Mammogram — right CC. 51 y/o patient.
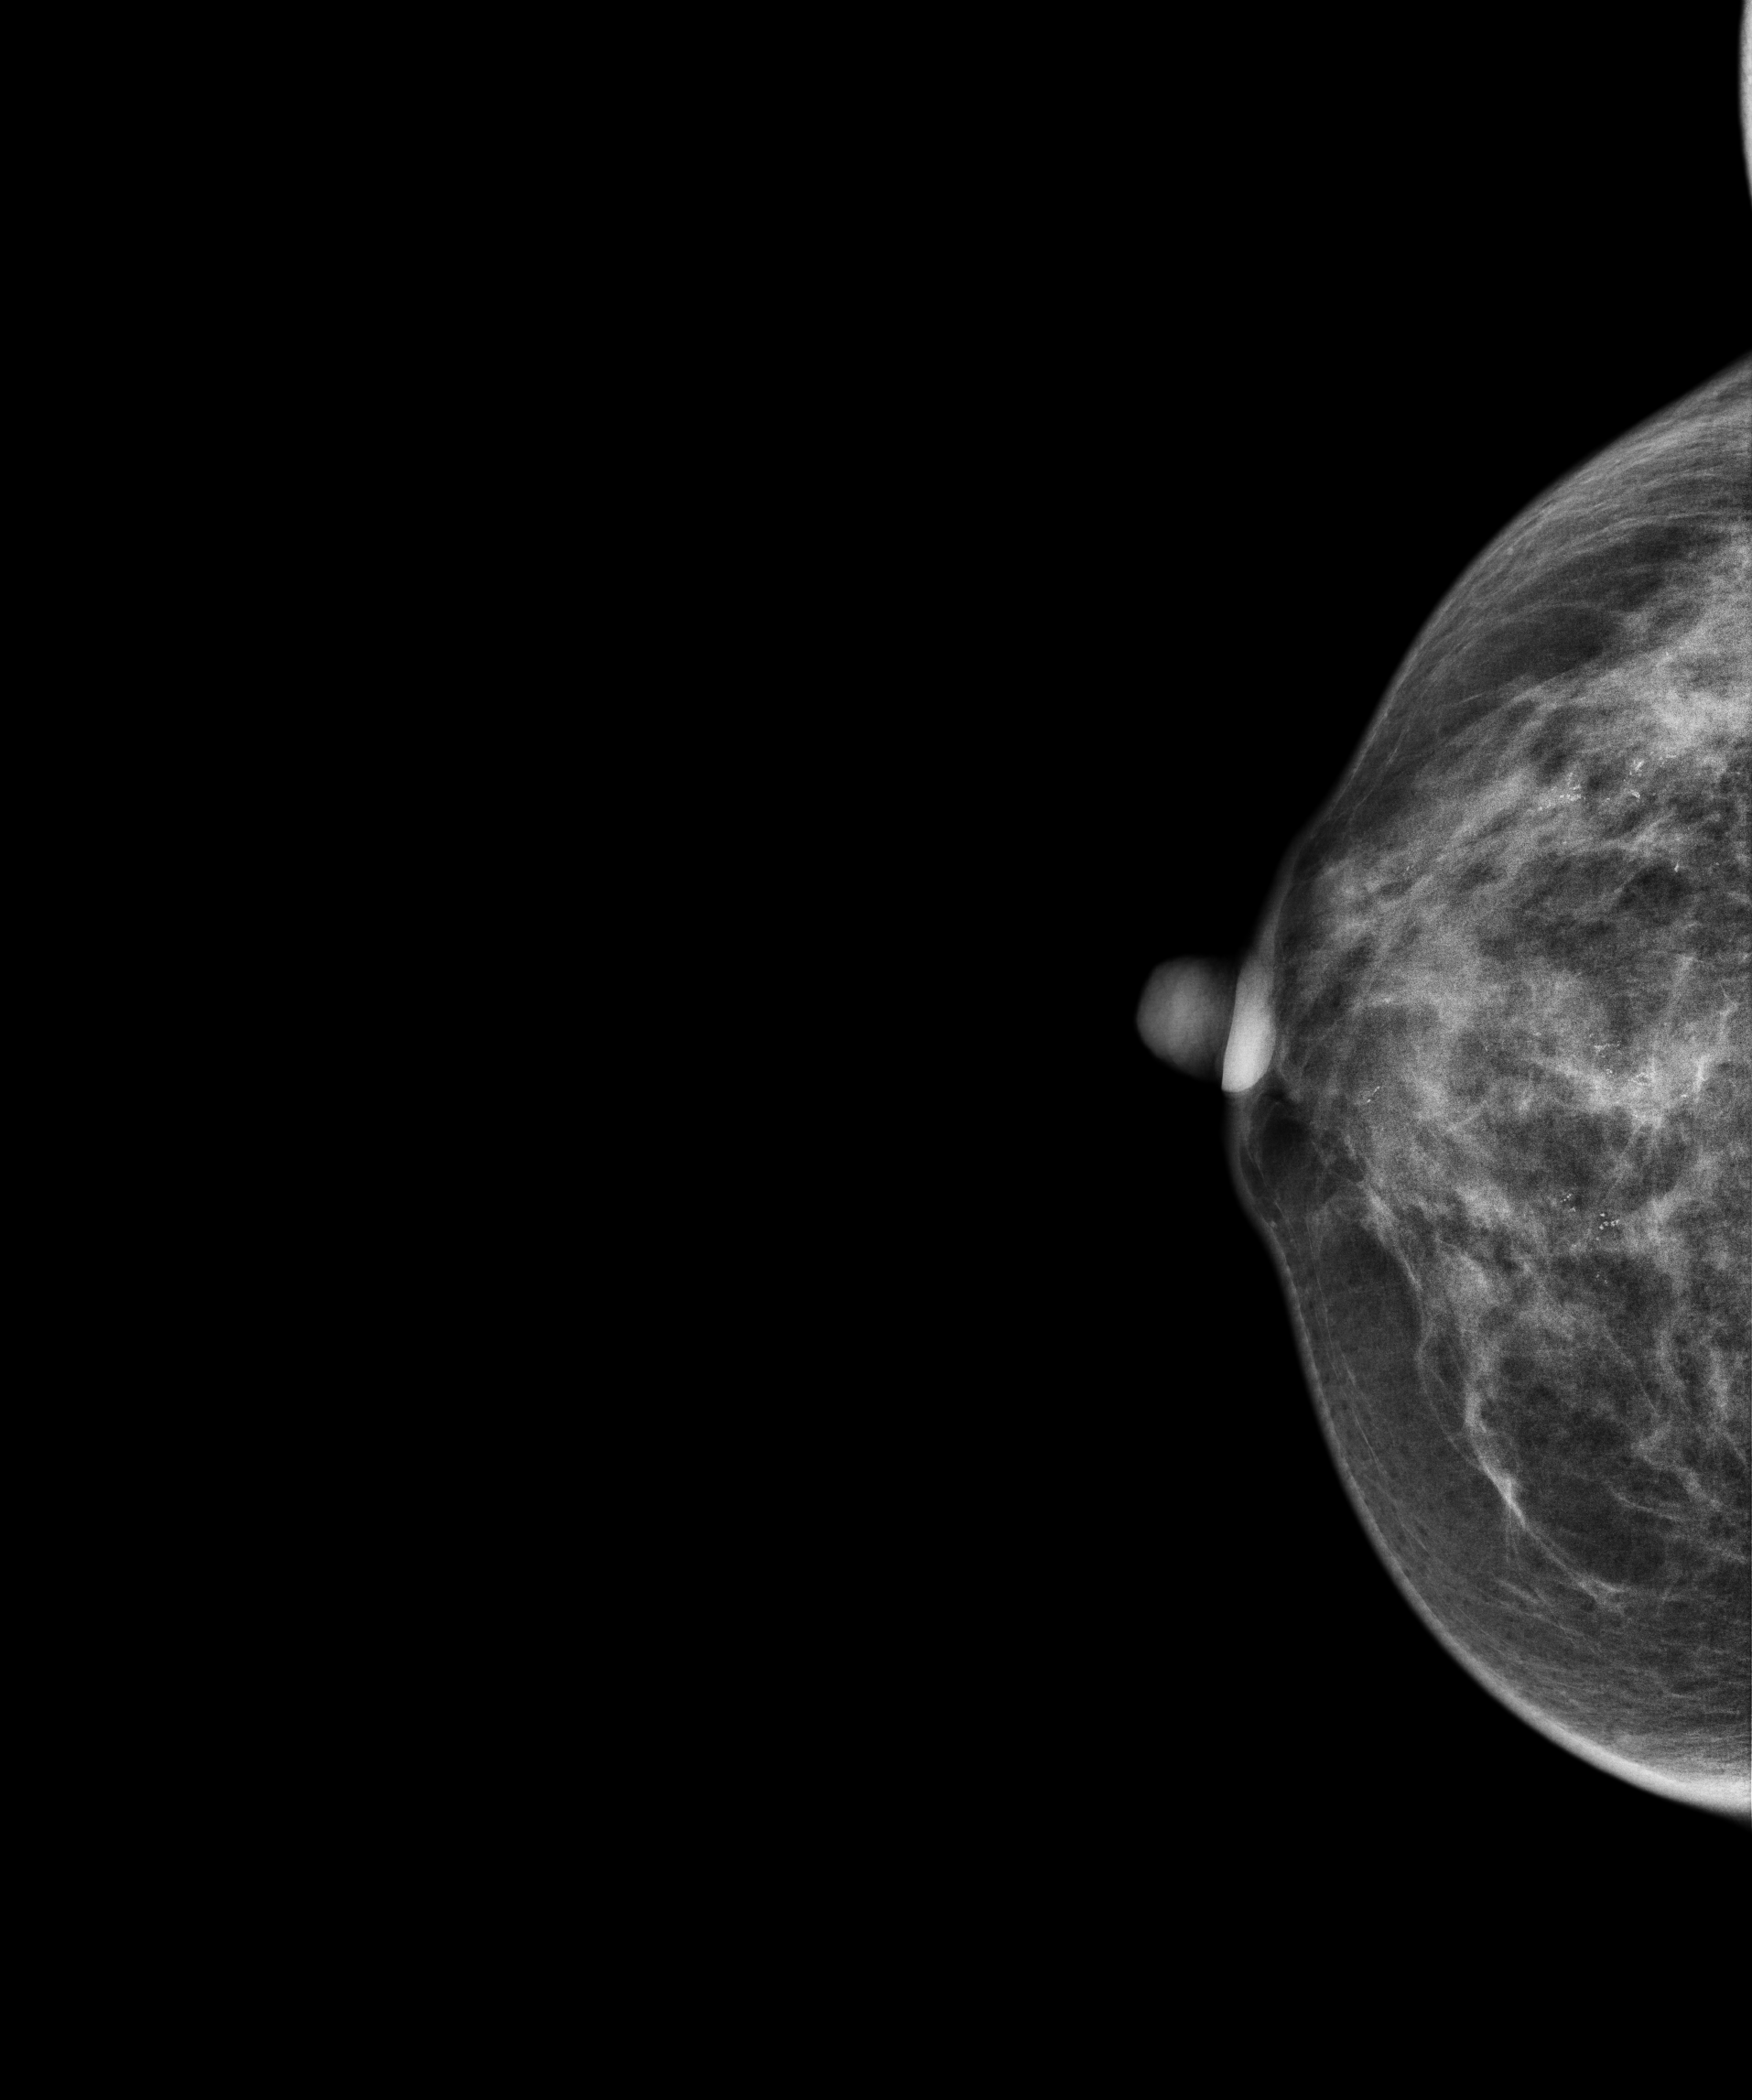
This breast has a mass and calcifications, pathology-confirmed malignant. Molecular subtype: triple-negative.